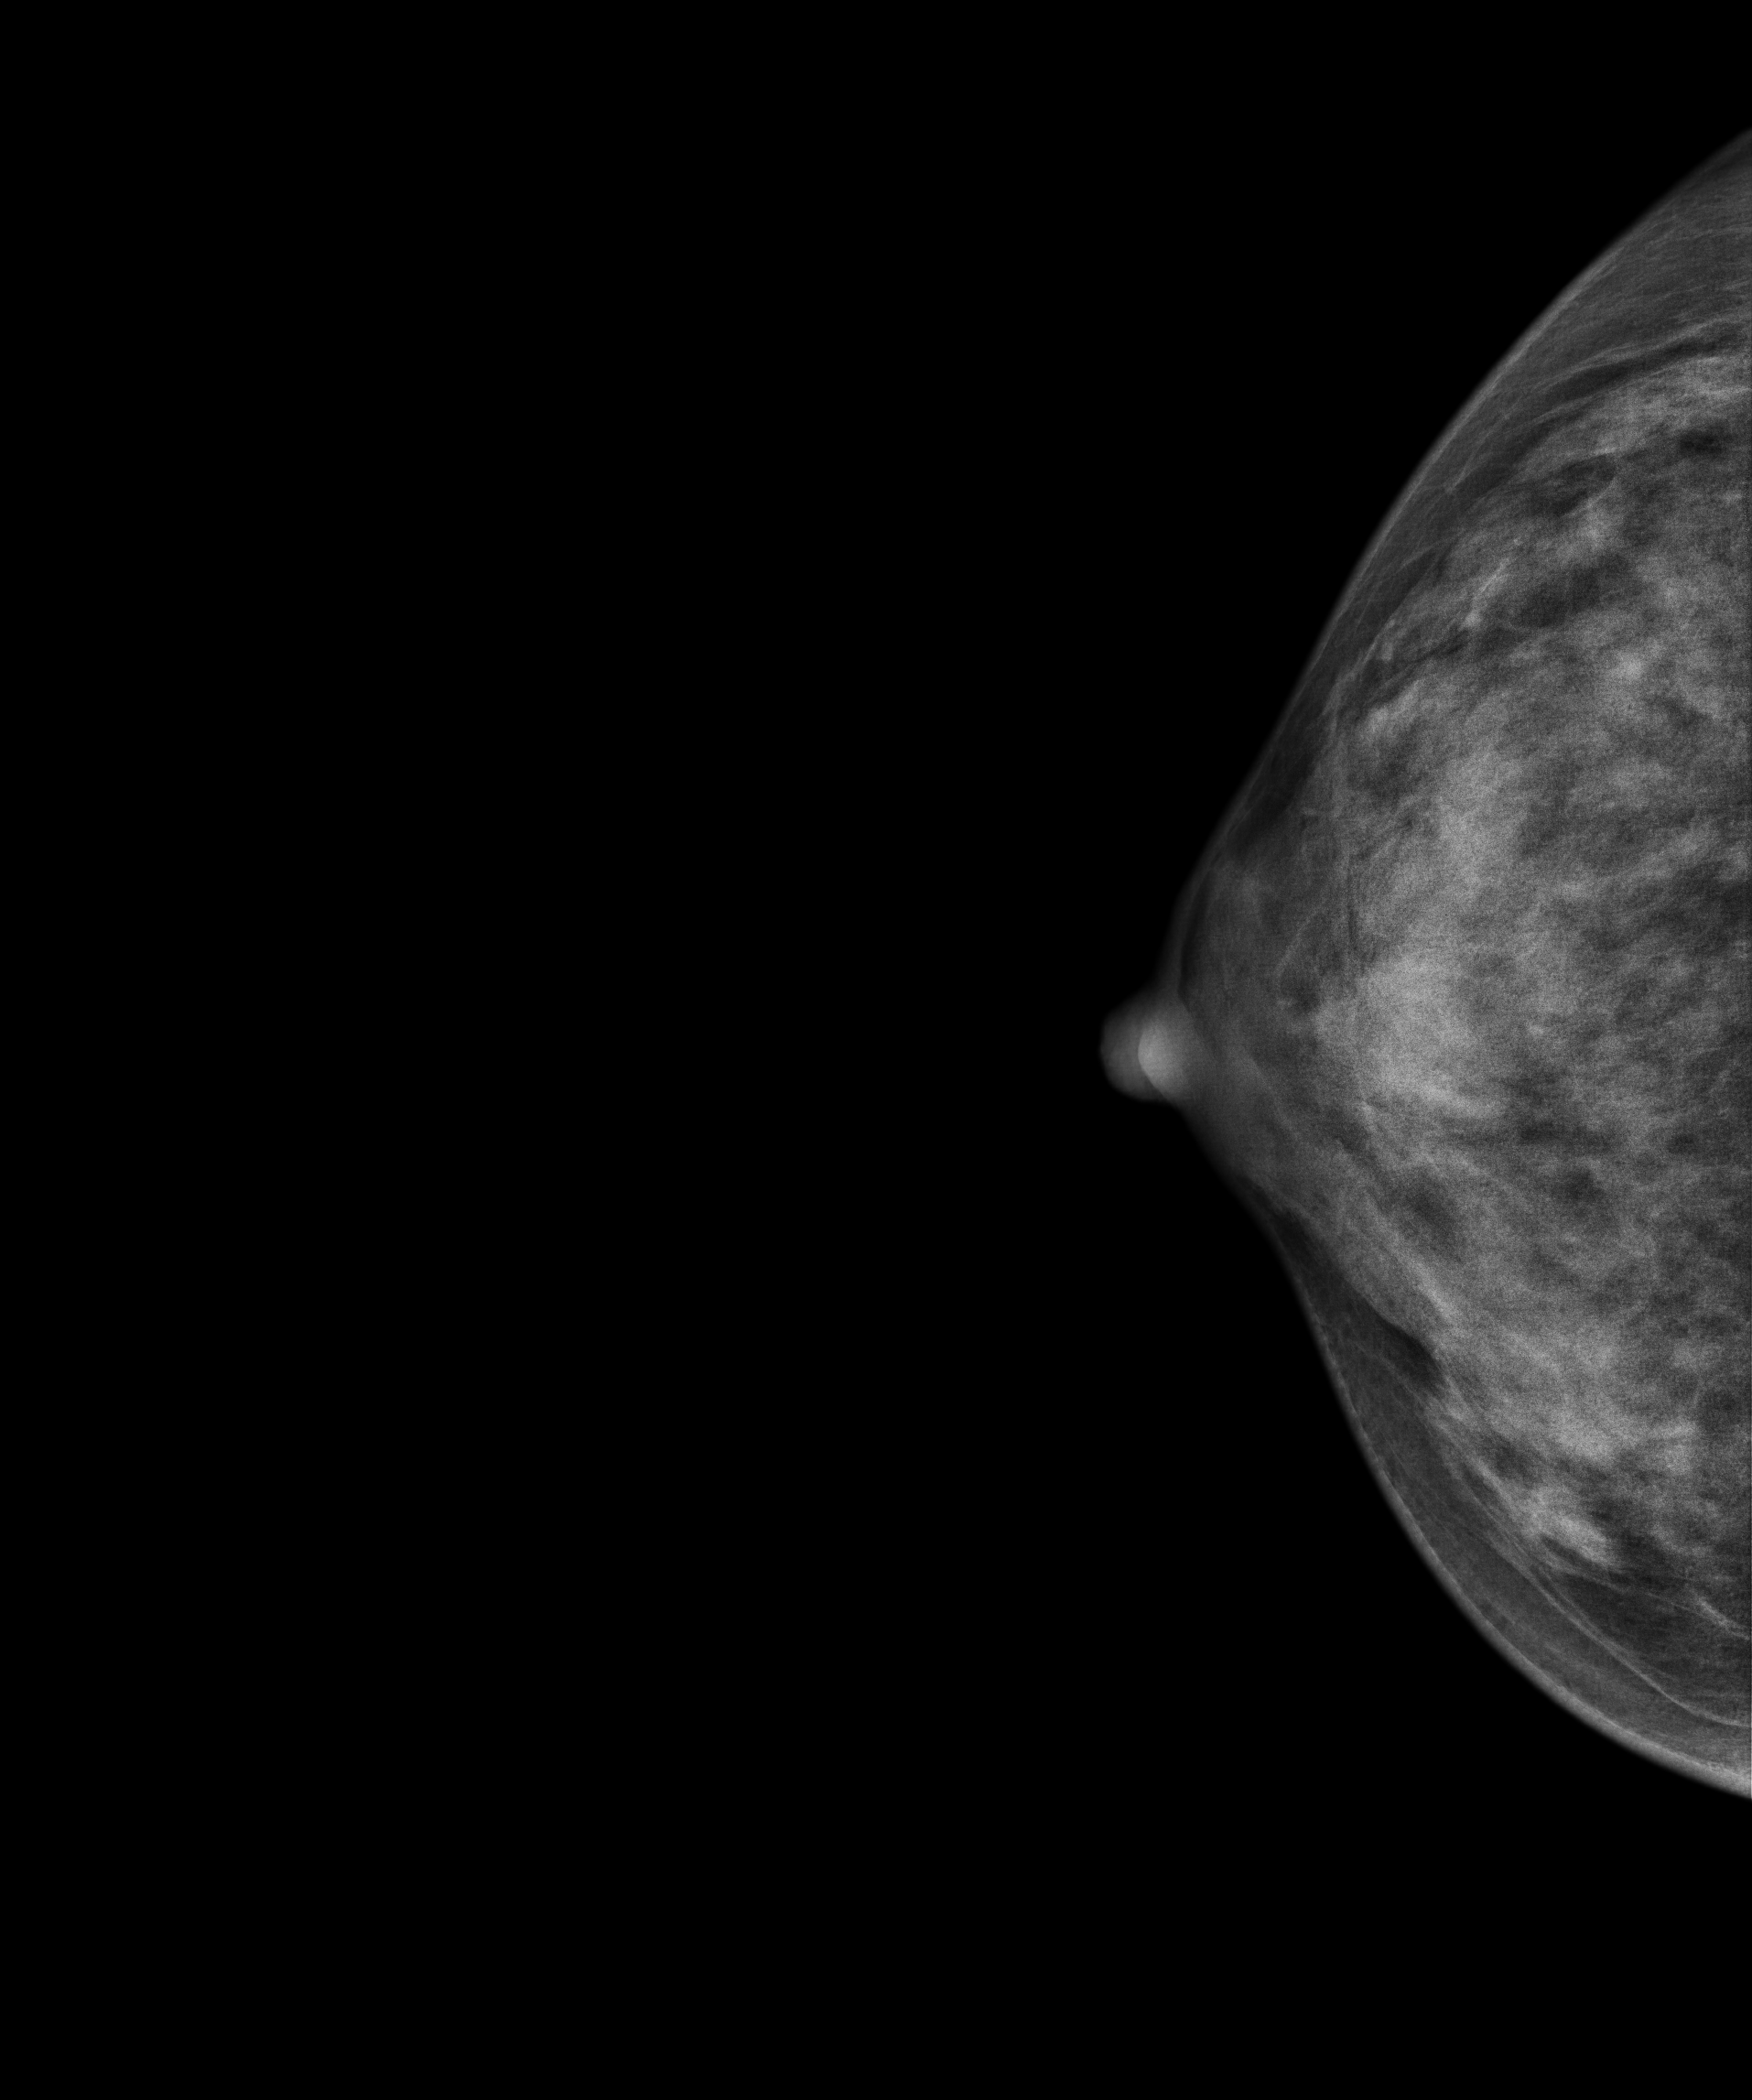
Mammogram, right breast, CC view. Patient age 32.
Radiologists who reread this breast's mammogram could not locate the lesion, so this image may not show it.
This breast has a mass, pathology-confirmed benign.